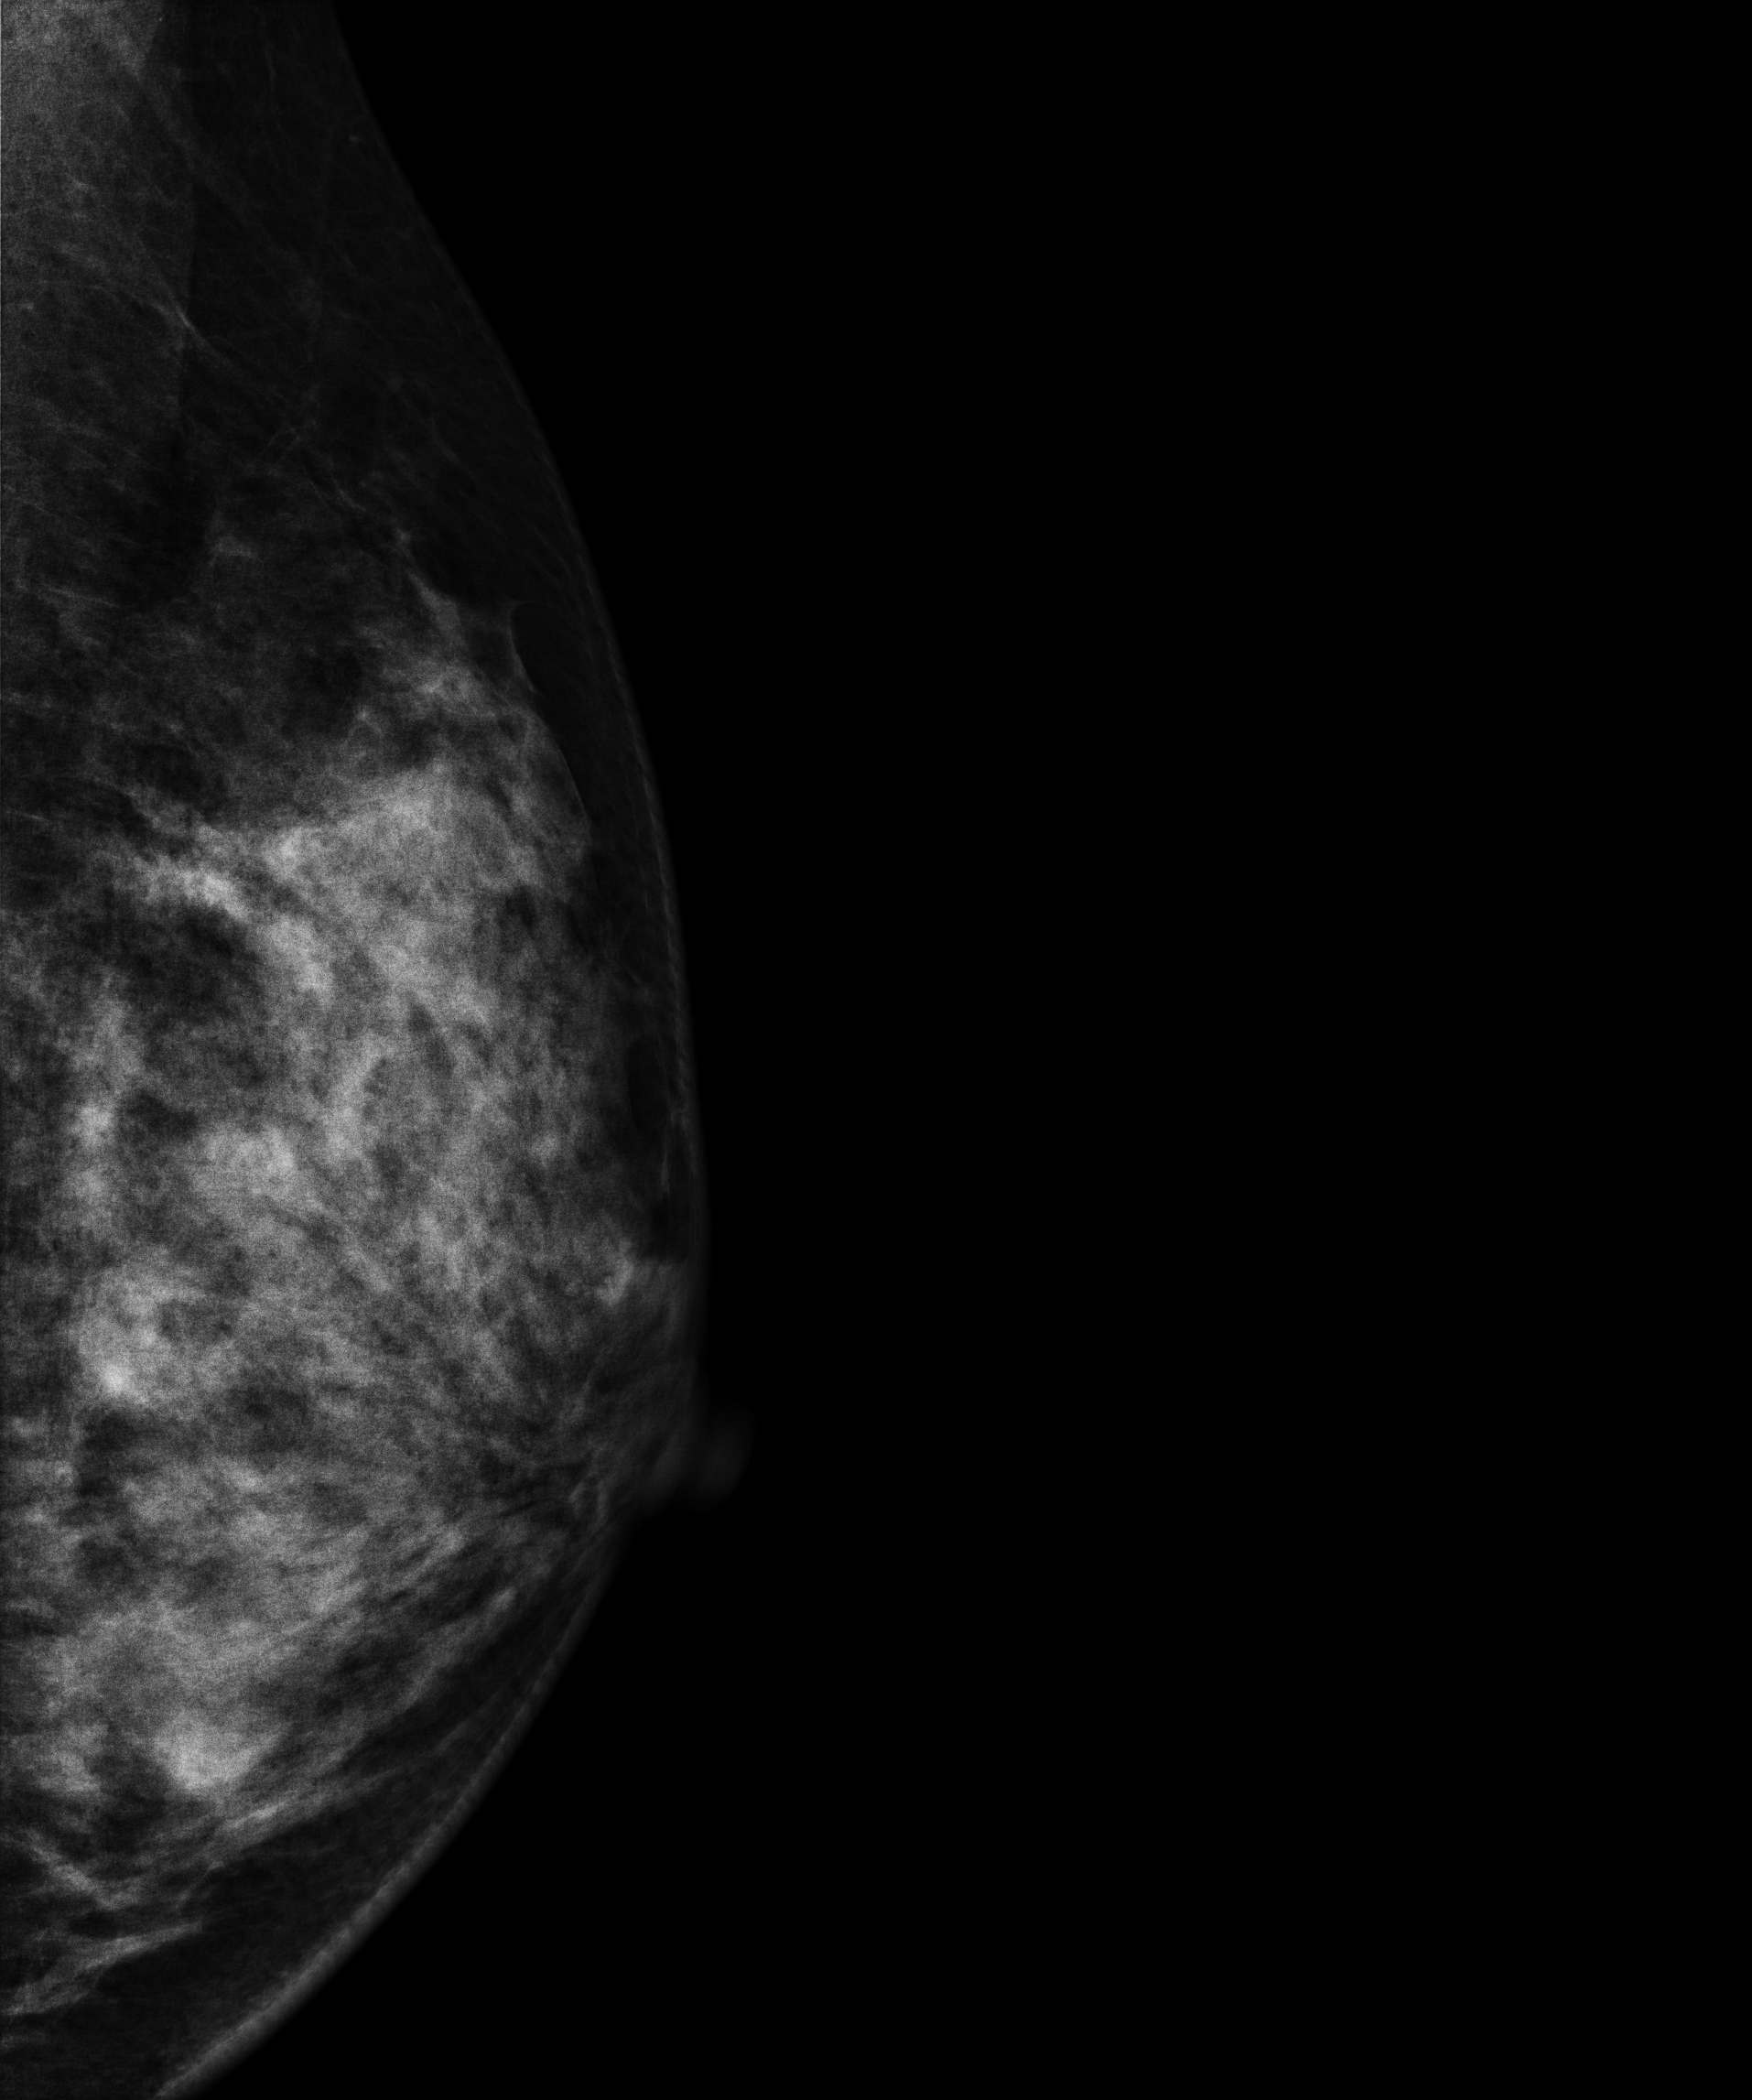
Digital mammography. Left breast, MLO projection. 34-year-old patient.
Contralateral breast — no documented abnormality on this side.